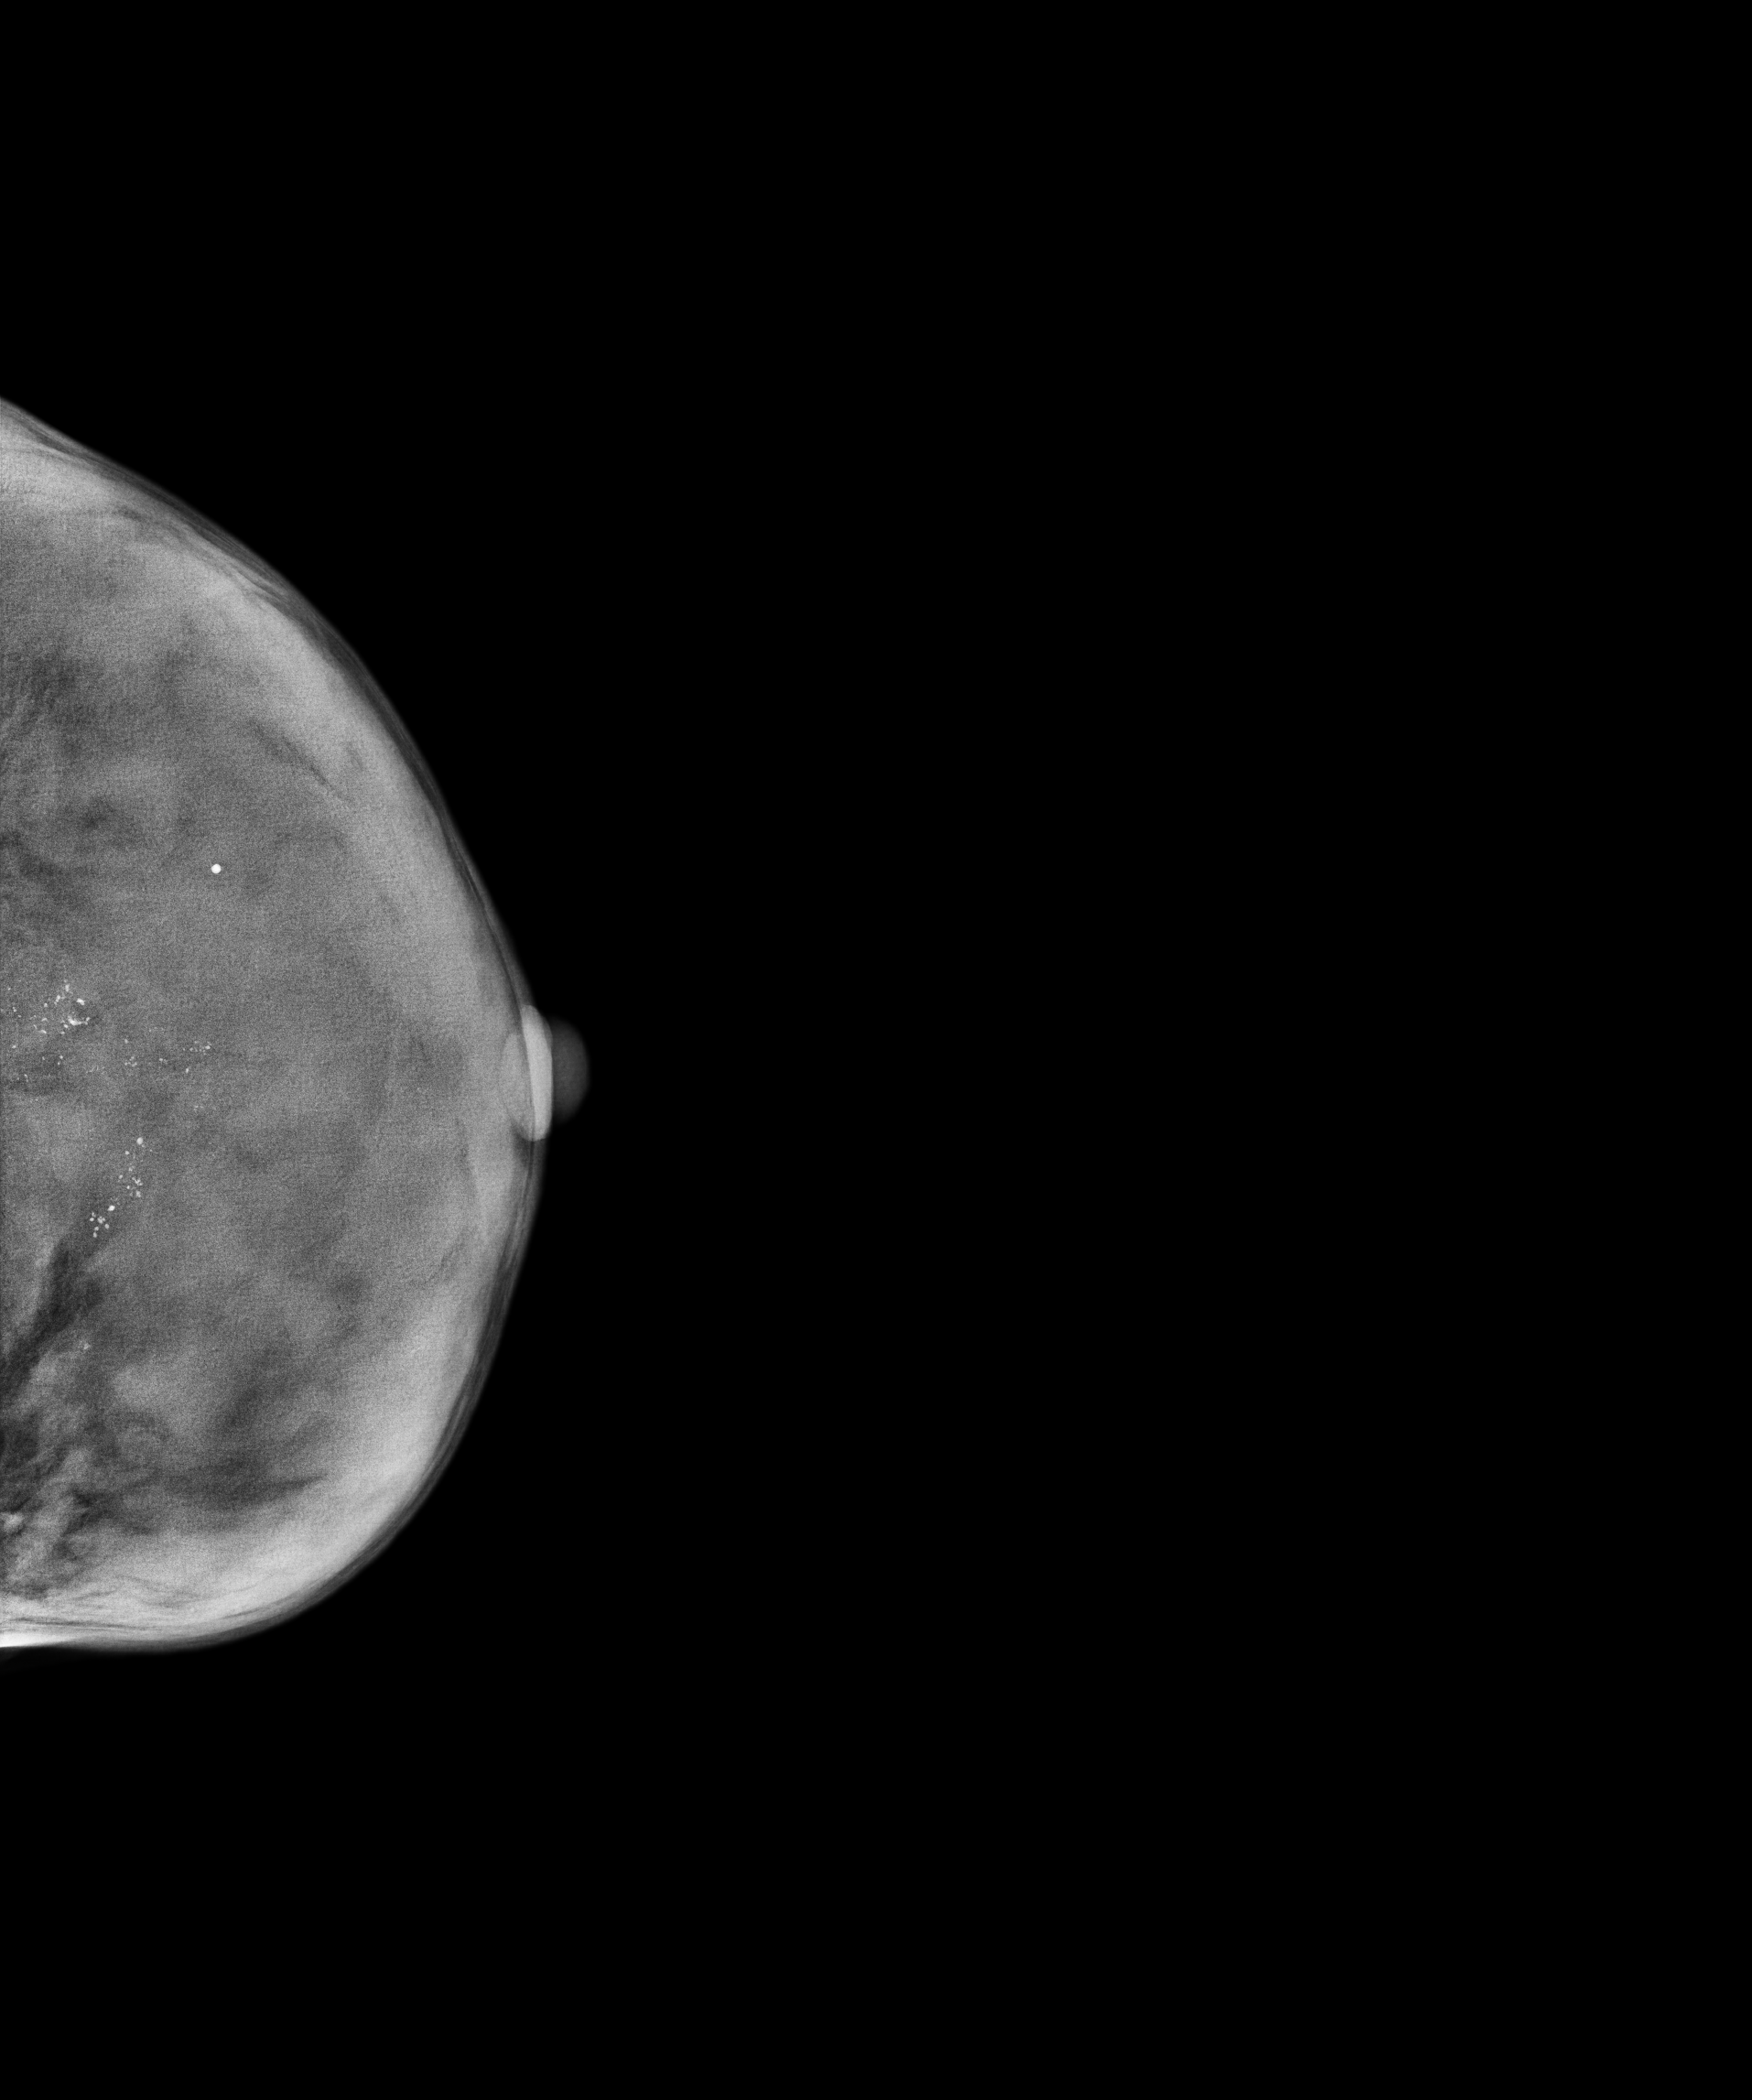
Mammogram, left breast, cranio-caudal view. Patient age 46.
This breast has calcifications, biopsy-confirmed malignant. Molecular subtype: luminal B.